Medio-lateral oblique mammogram of the left breast. 50-year-old patient.
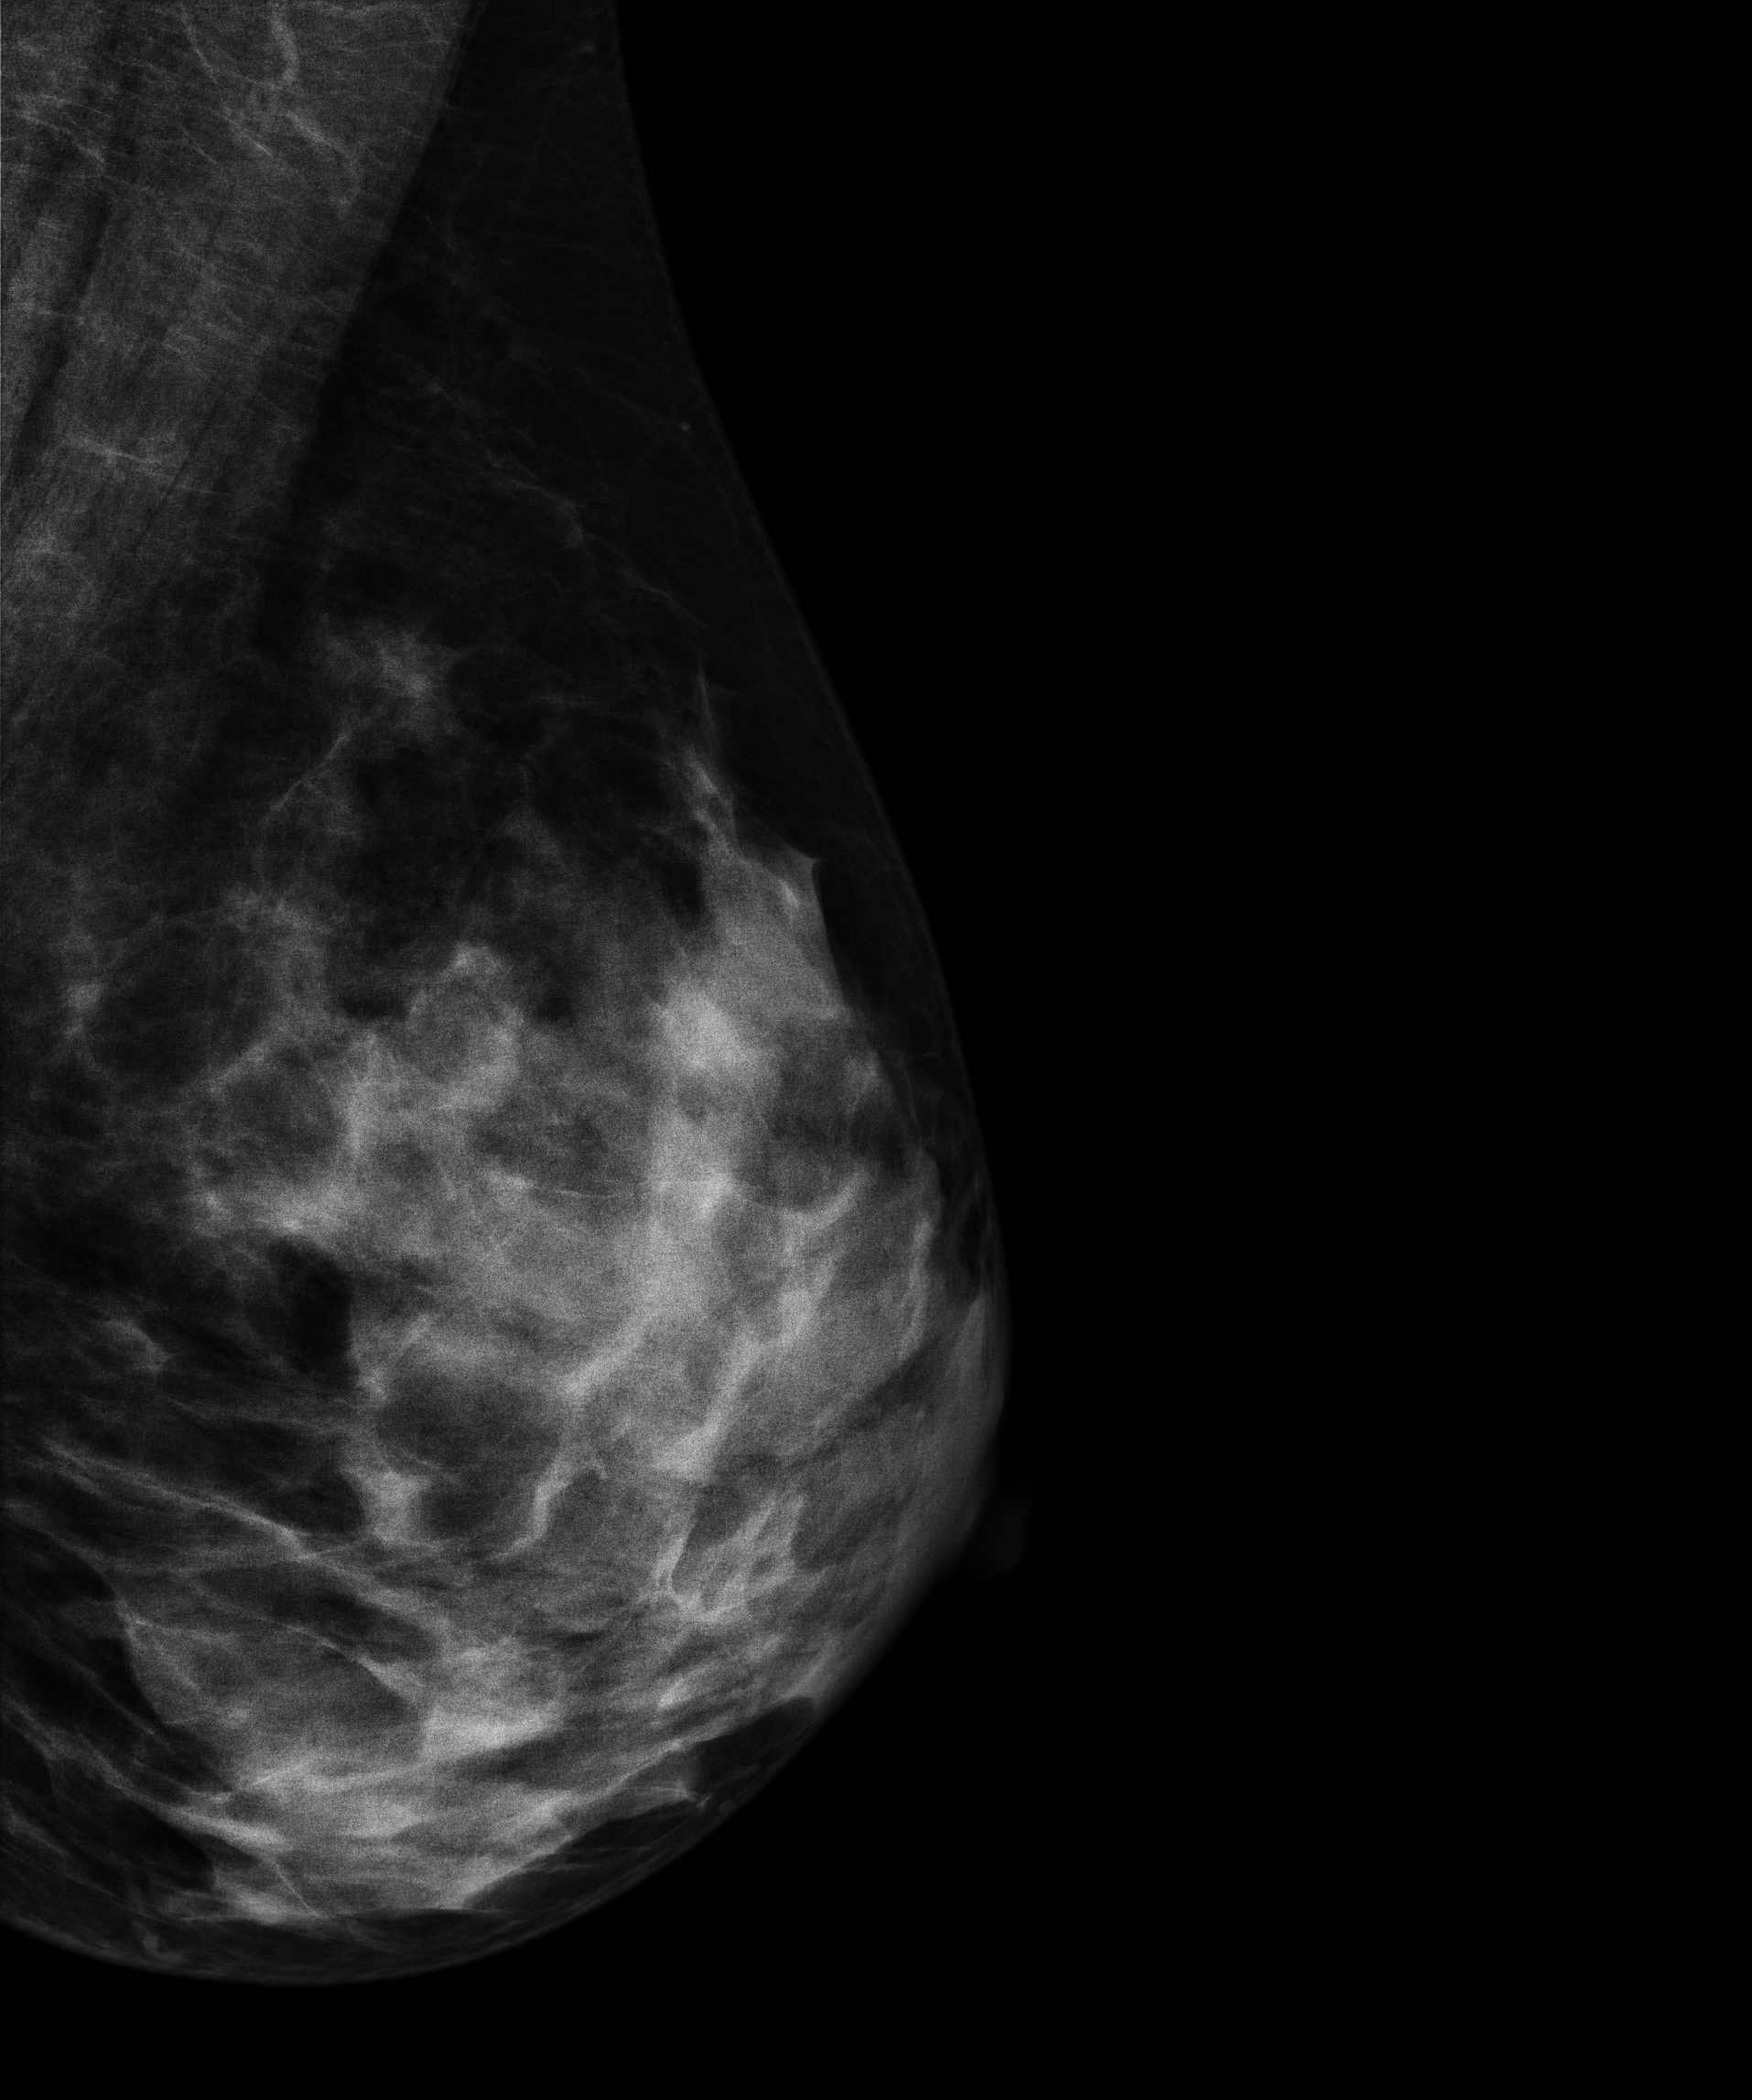
Contralateral breast — no documented abnormality on this side.